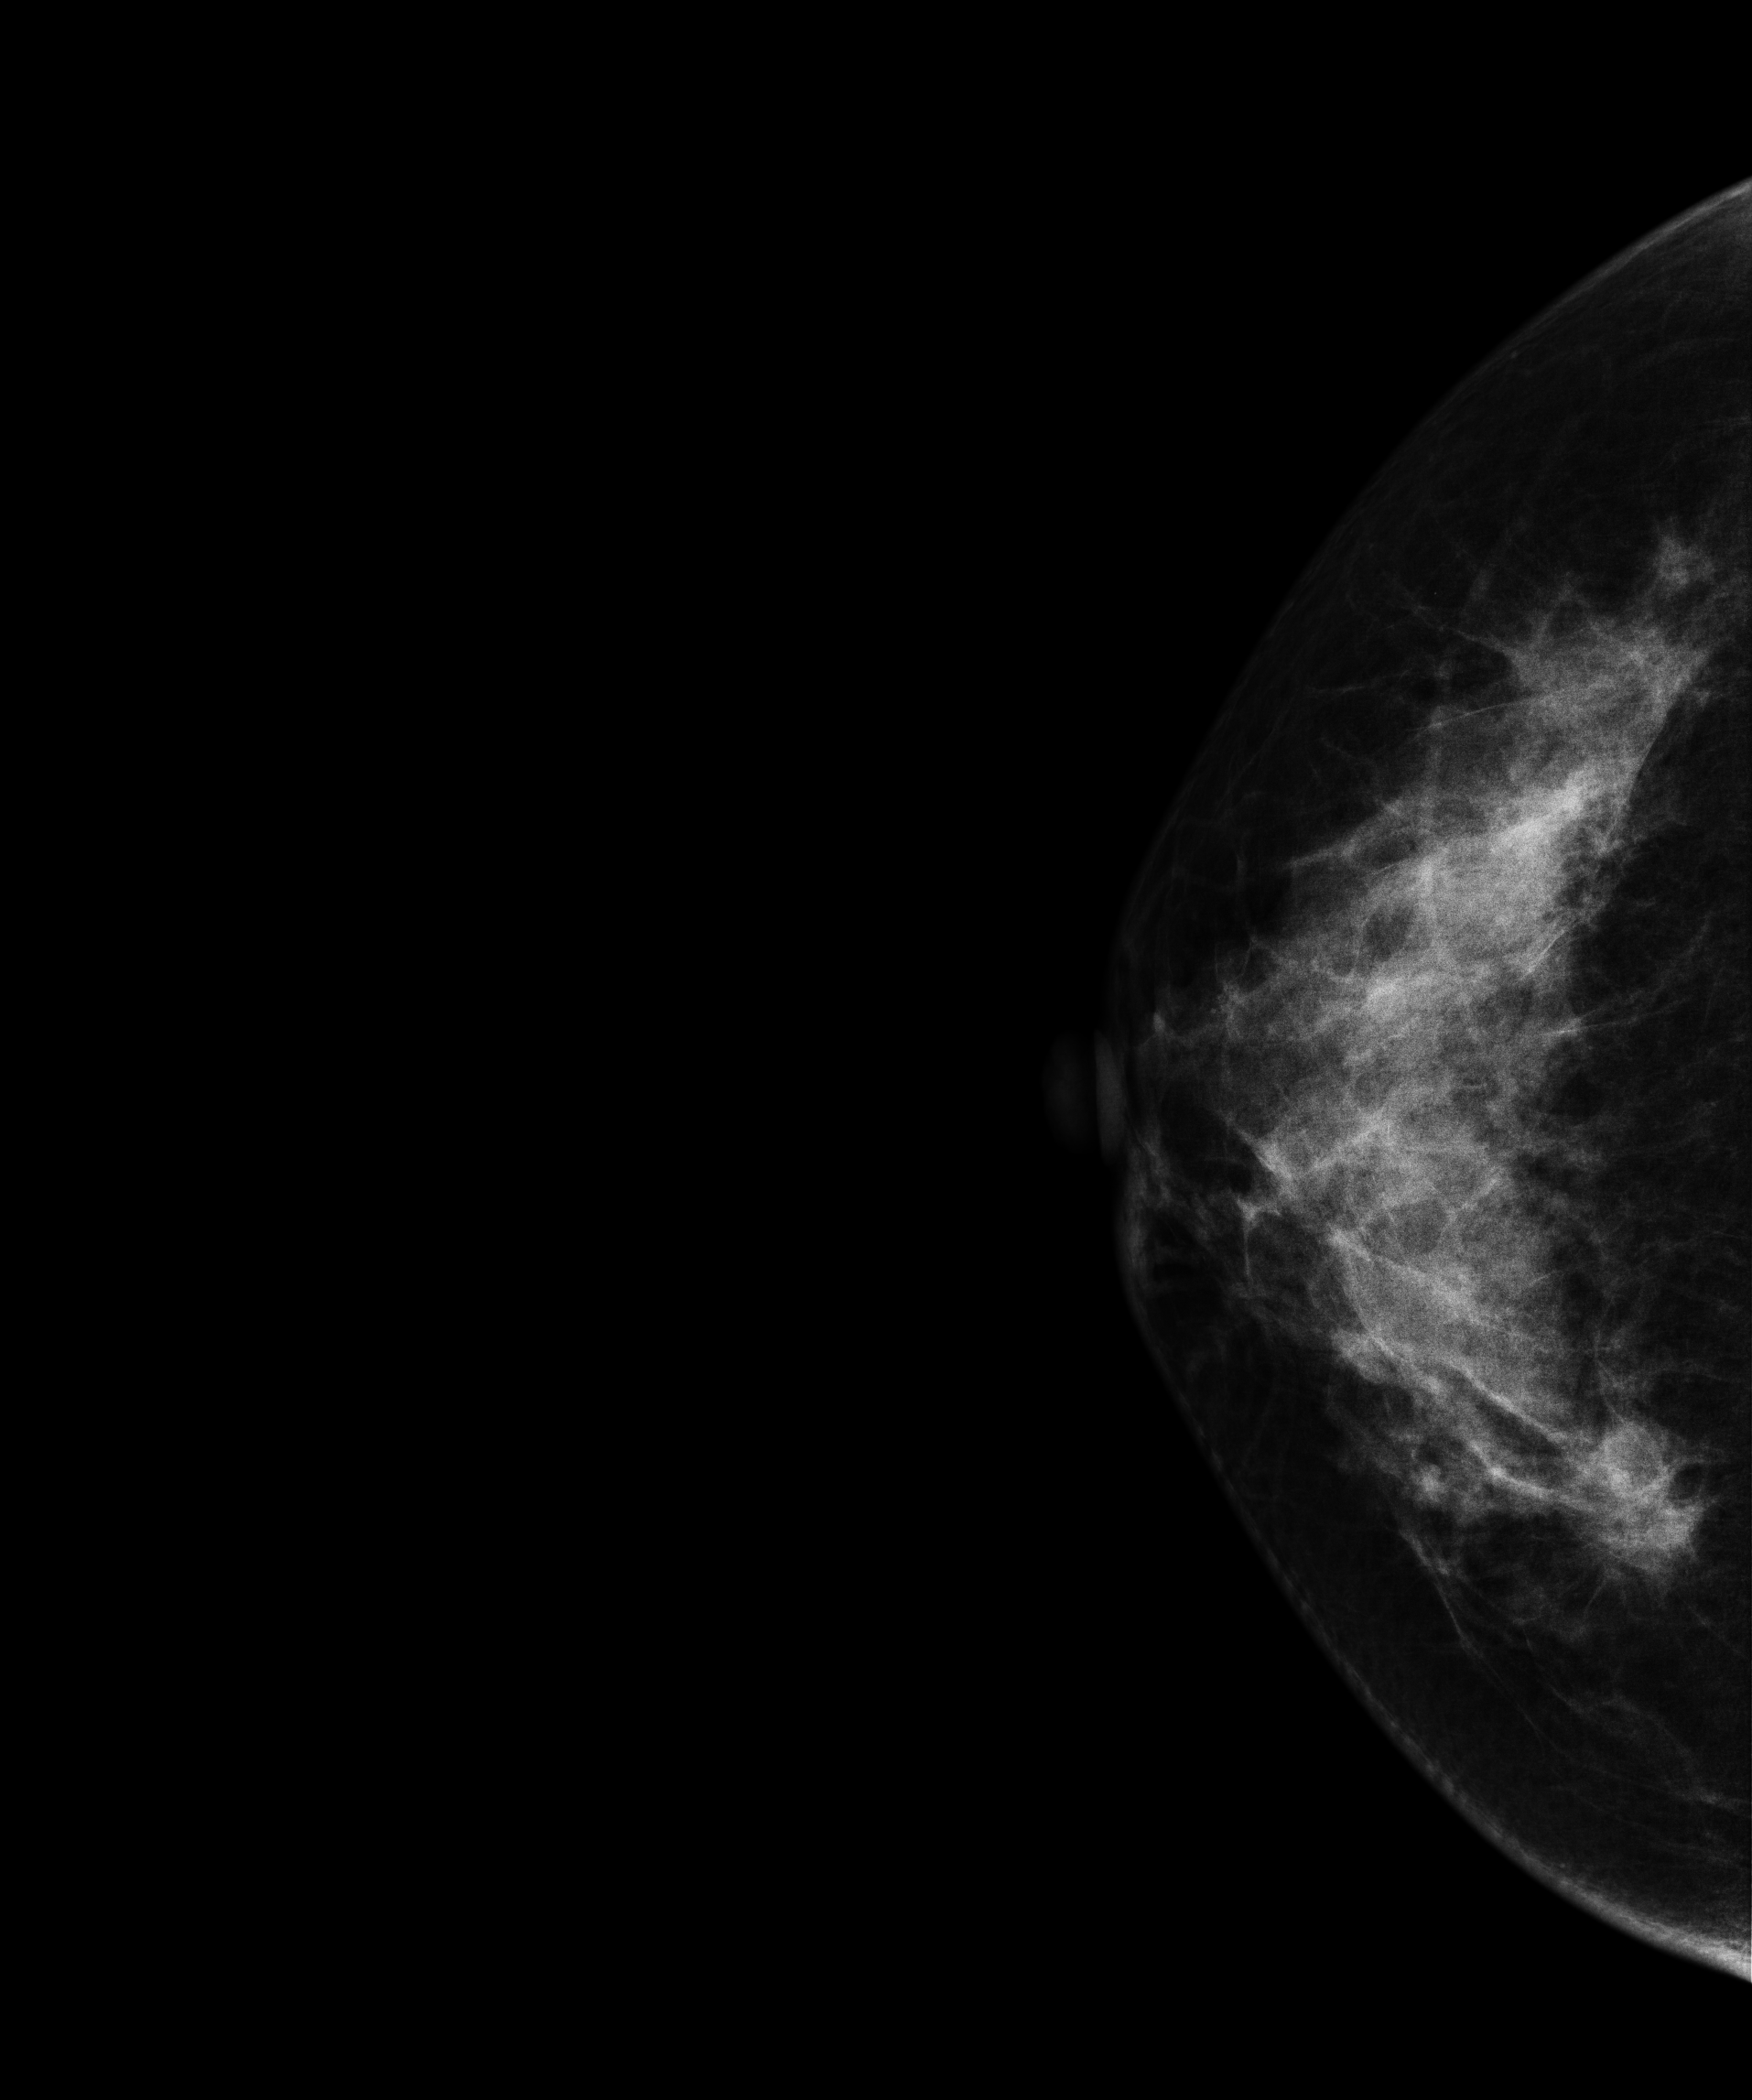
Cranio-caudal mammogram of the right breast. 50 y/o patient.
This breast has a mass, pathology-confirmed malignant.